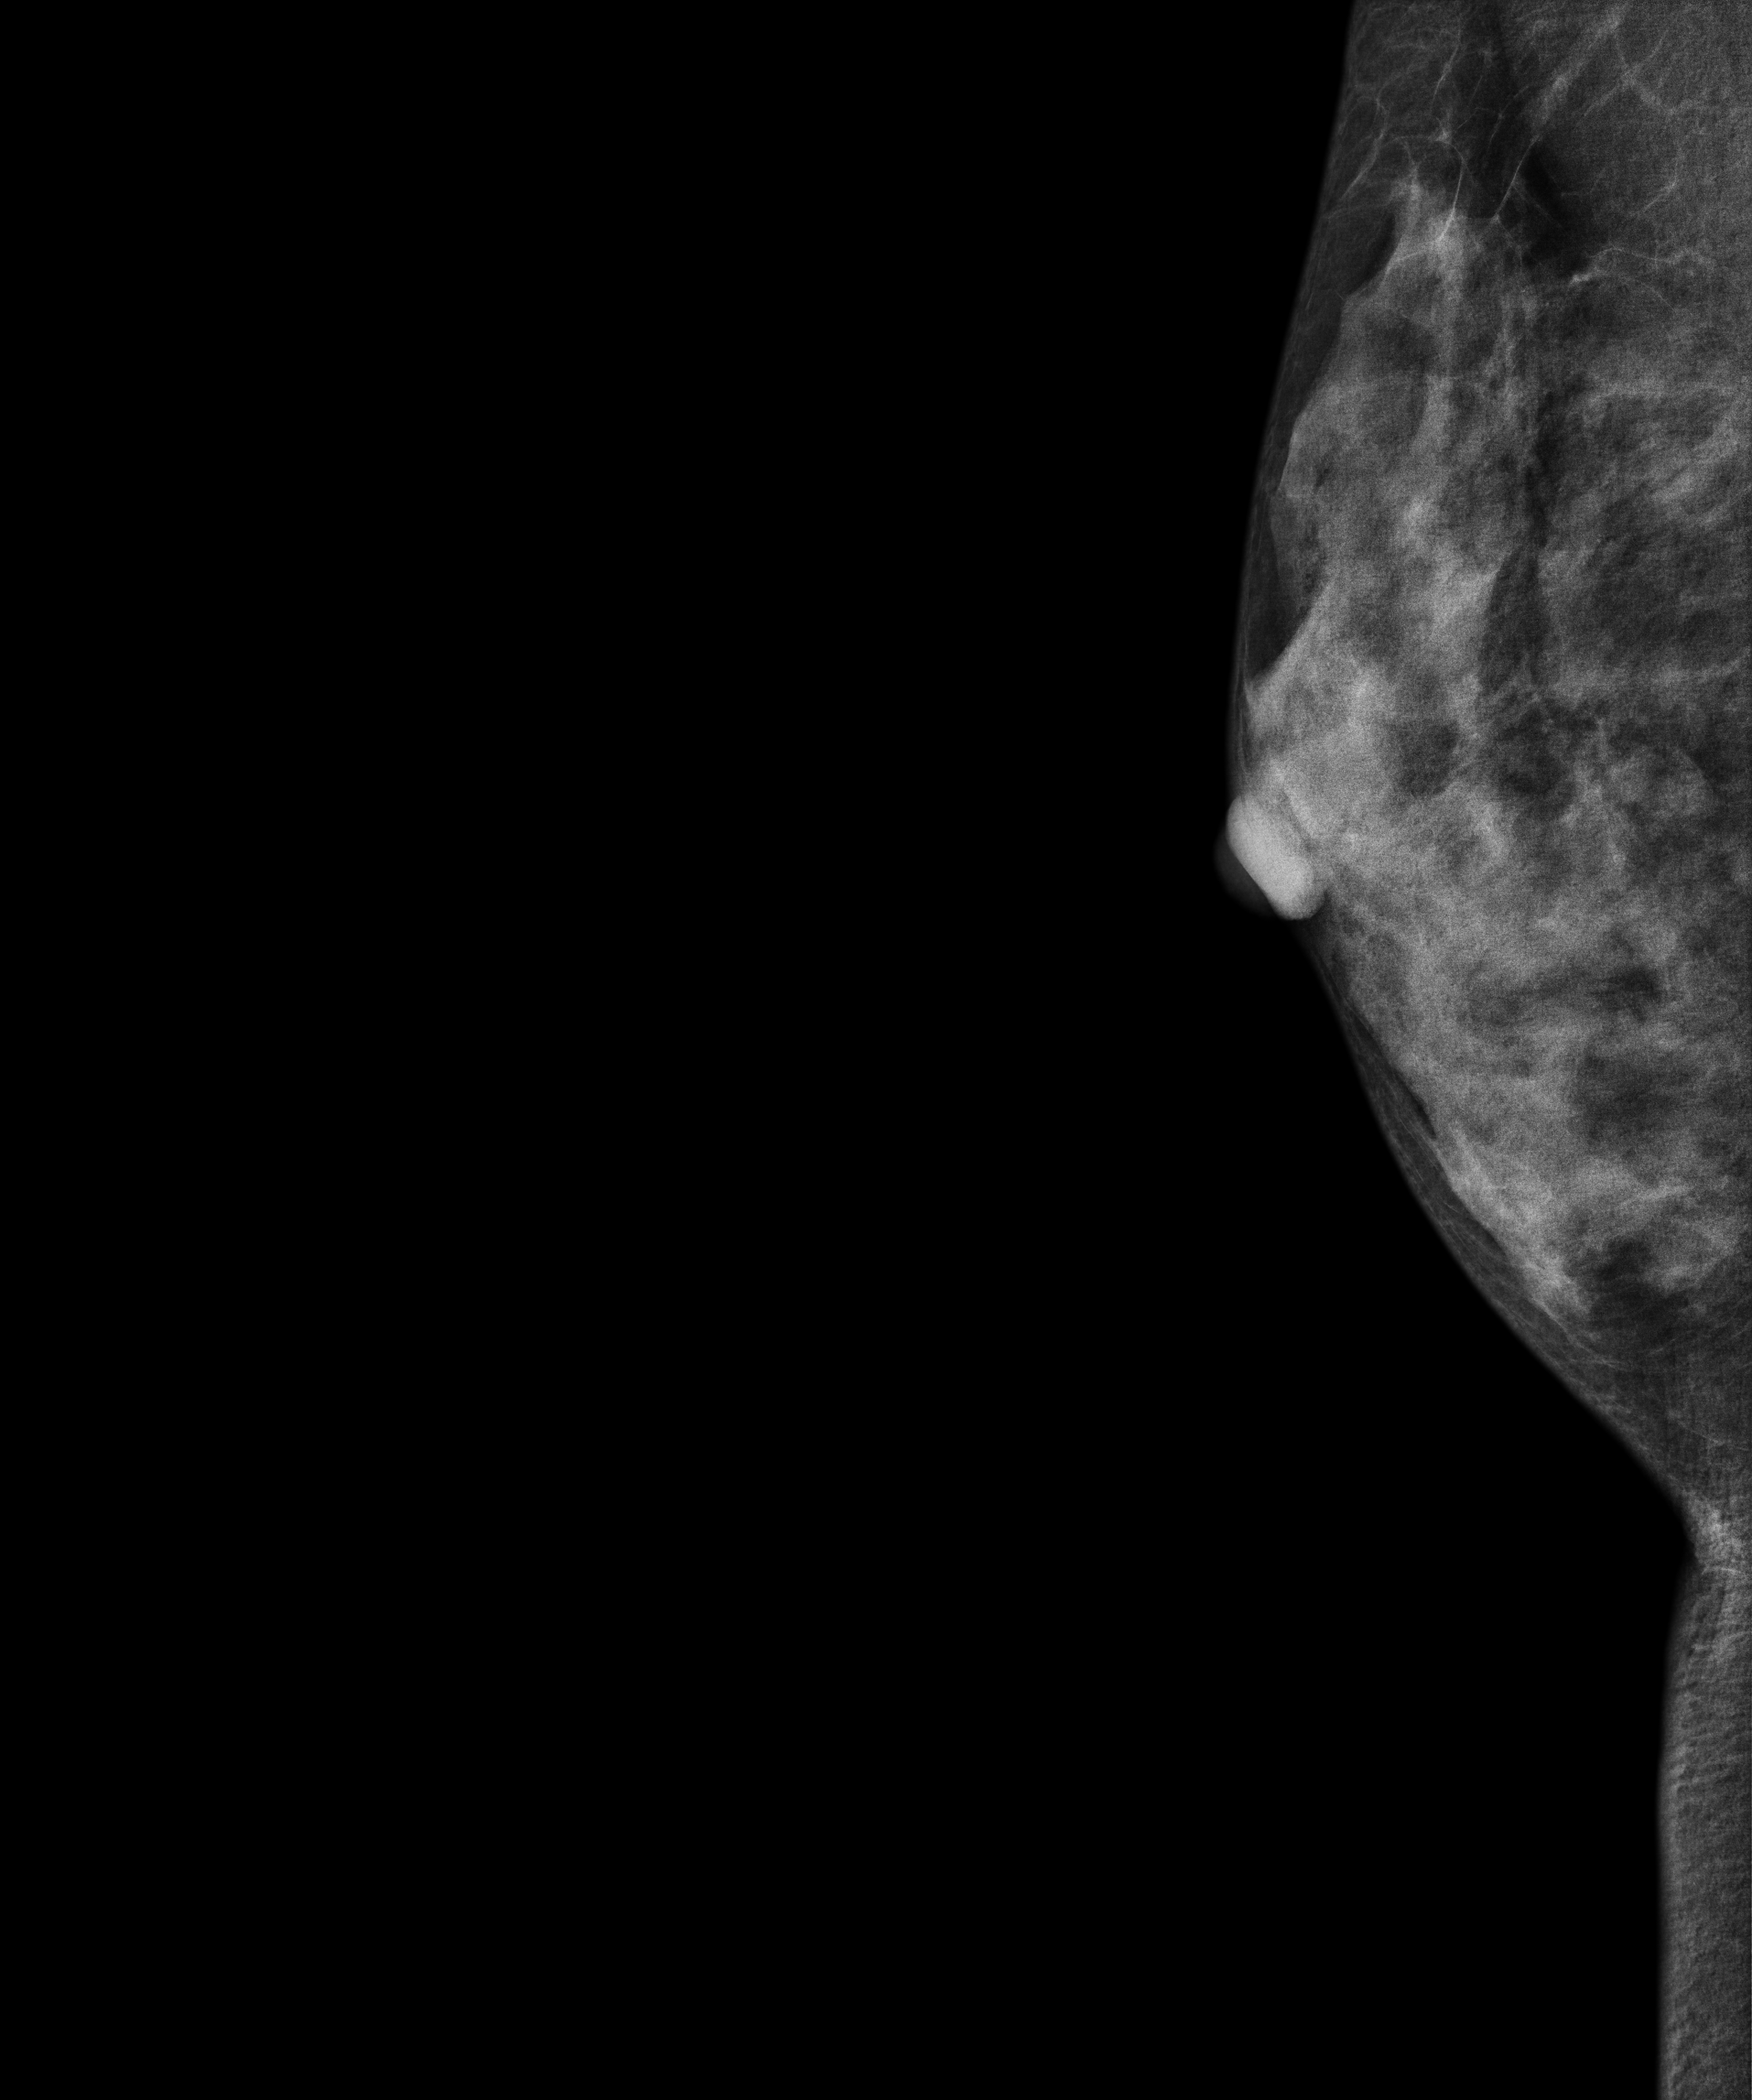
Mammogram, right breast, MLO view. Patient age 45.
Contralateral breast — no documented abnormality on this side.